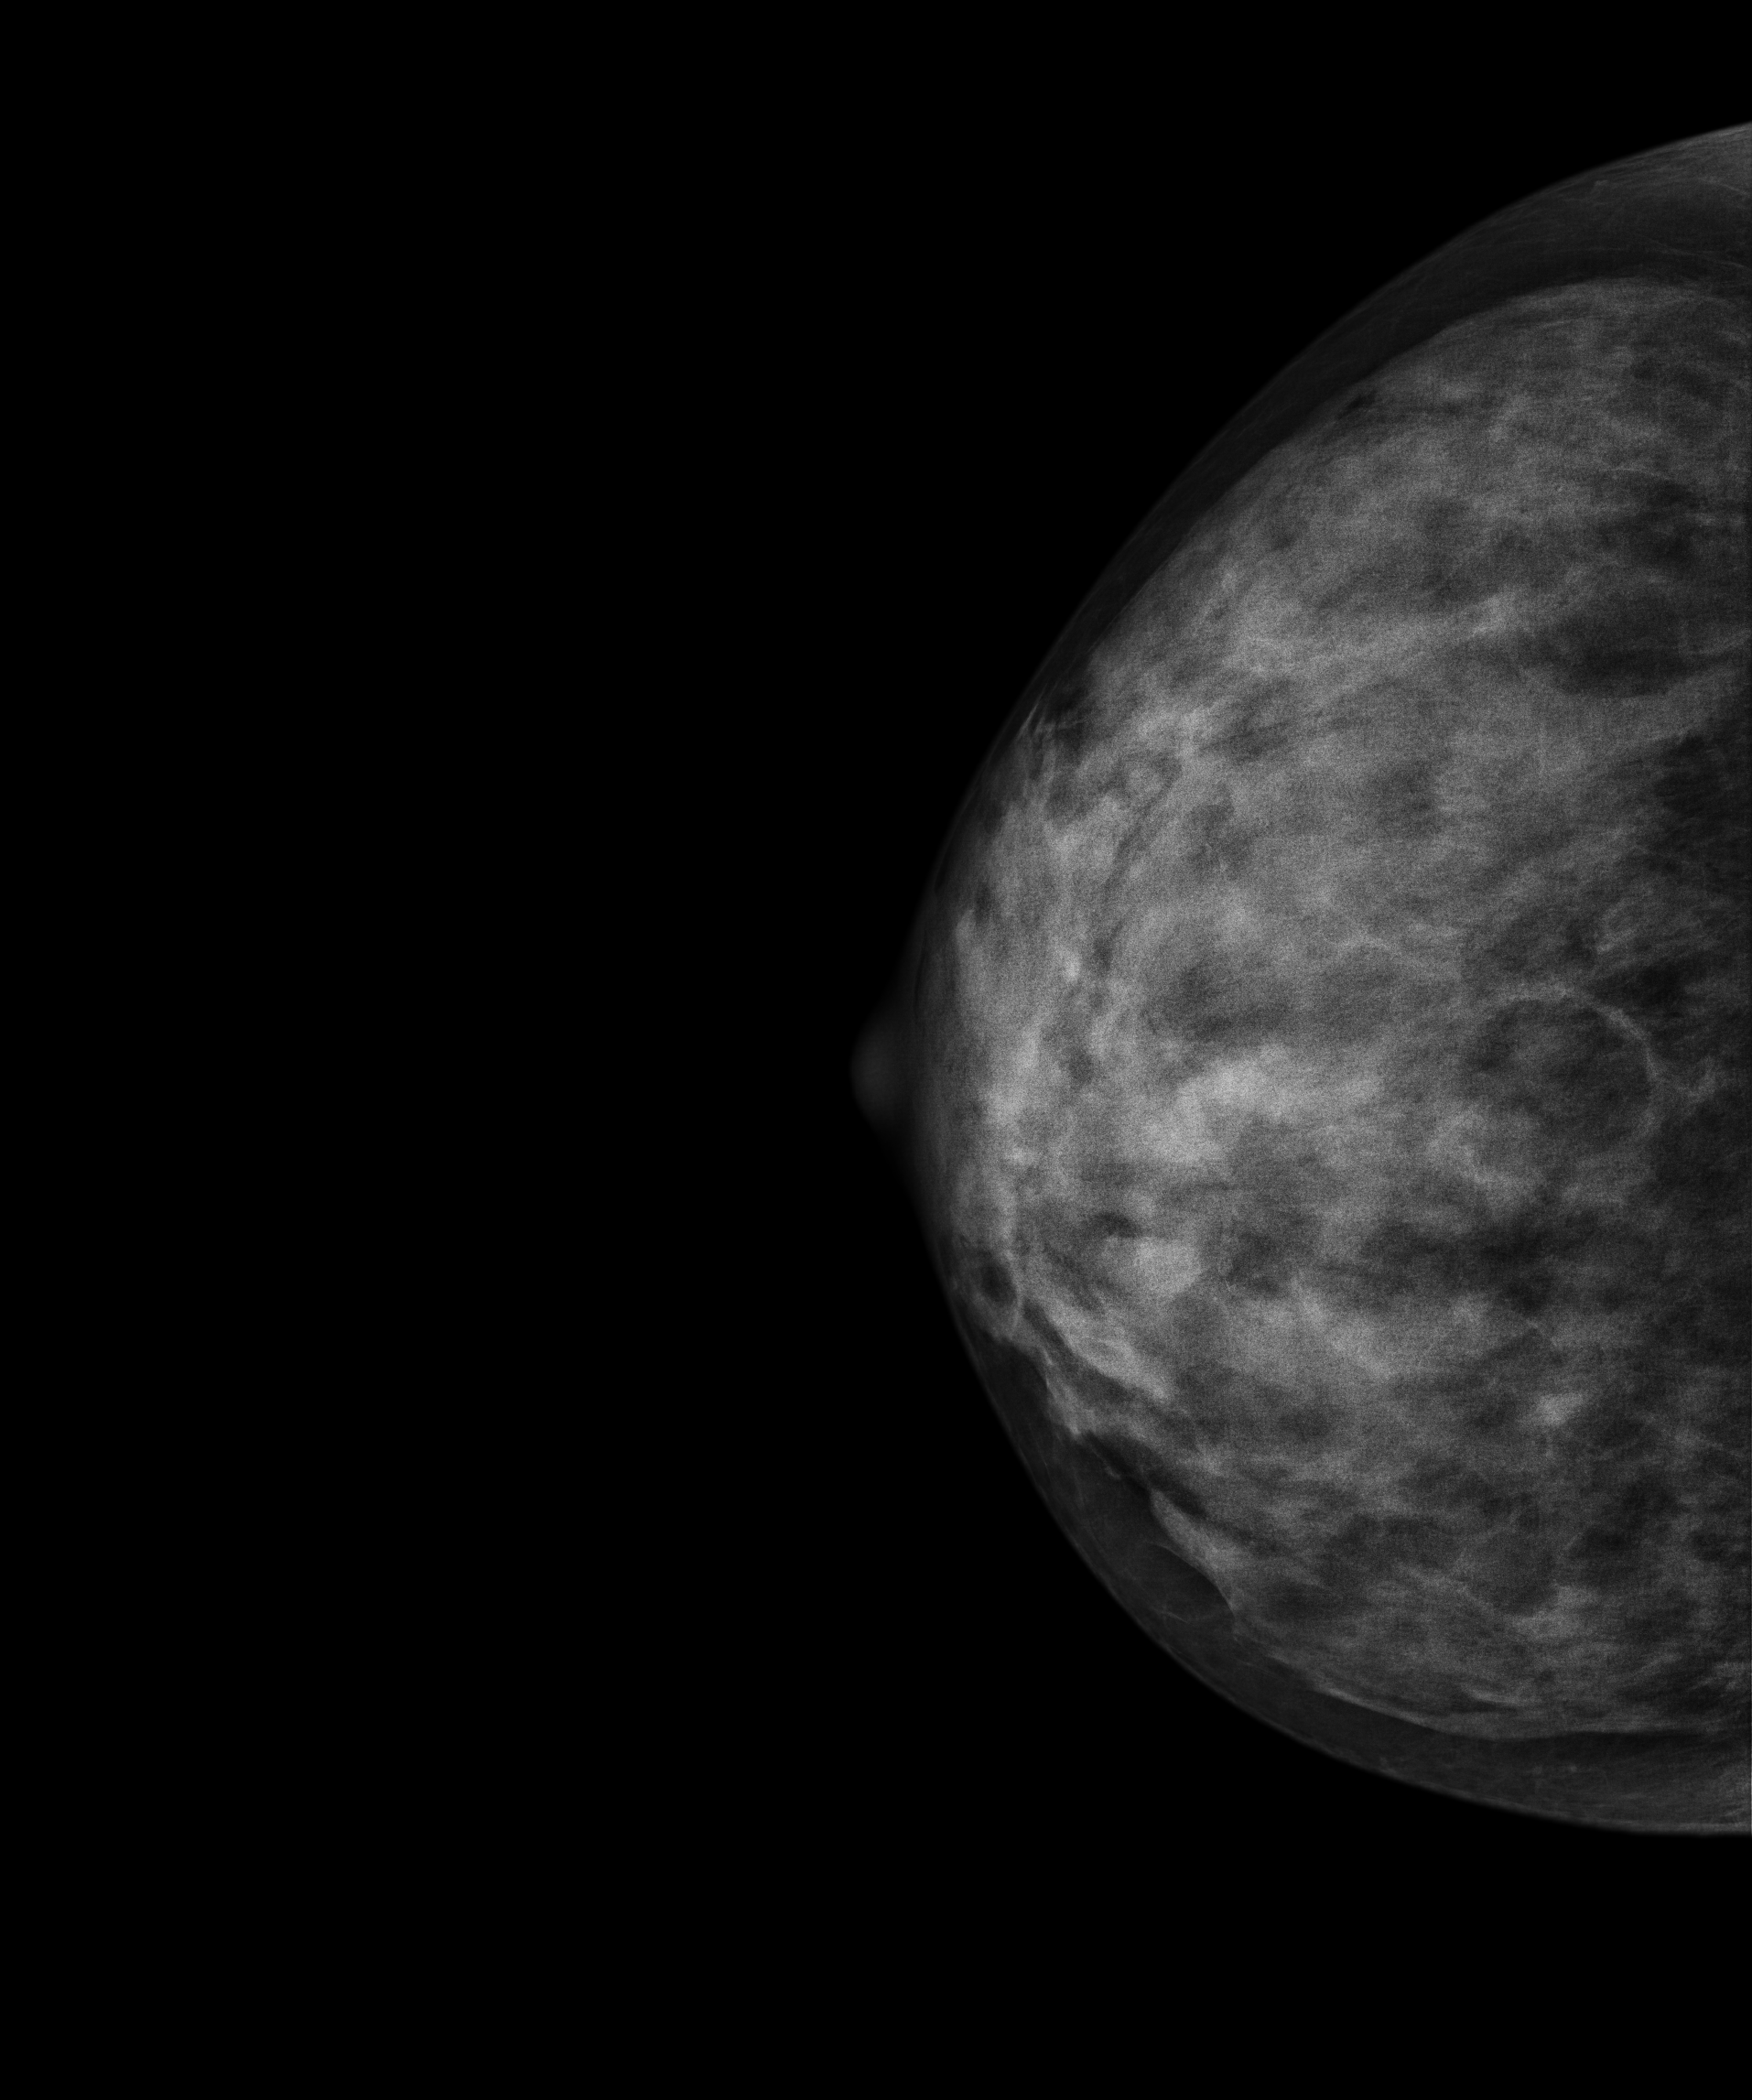
CC mammogram of the right breast. Patient age 40.
Contralateral breast — no documented abnormality on this side.